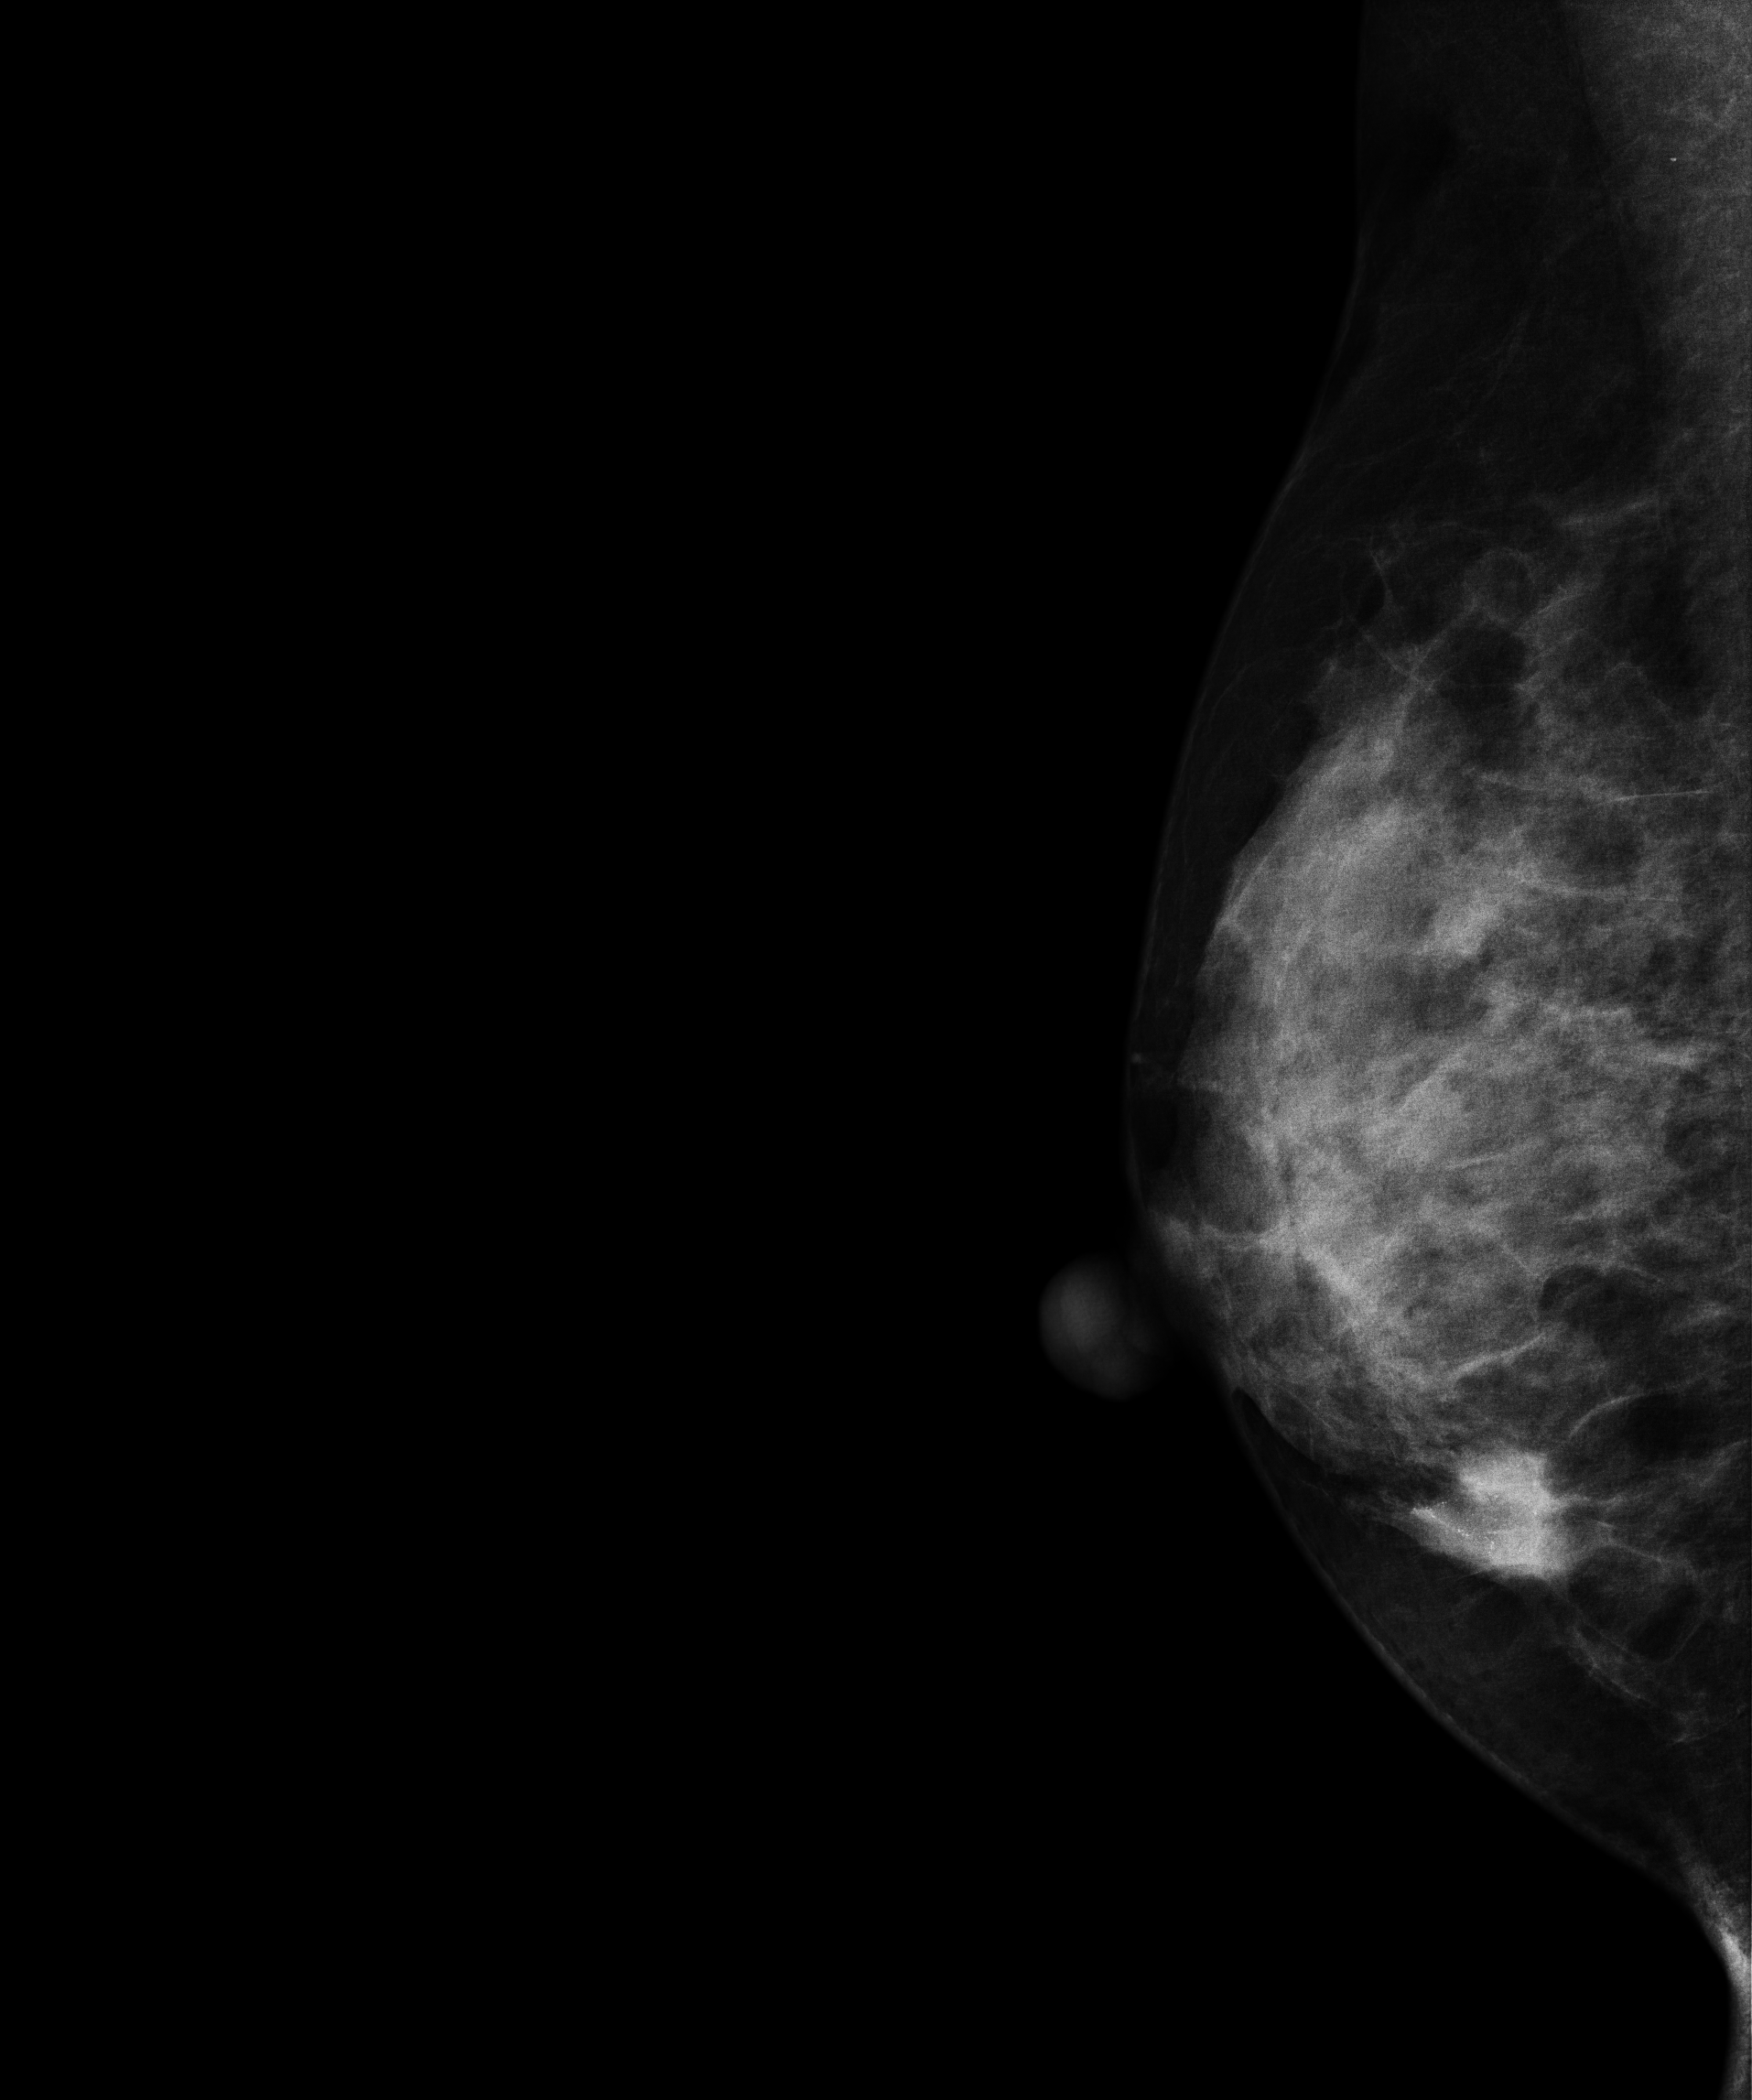
Mammogram — right MLO. 48-year-old patient.
This breast has a mass and calcifications, biopsy-confirmed malignant. Molecular subtype: luminal B.